Mammogram, right breast, CC view. 39-year-old patient.
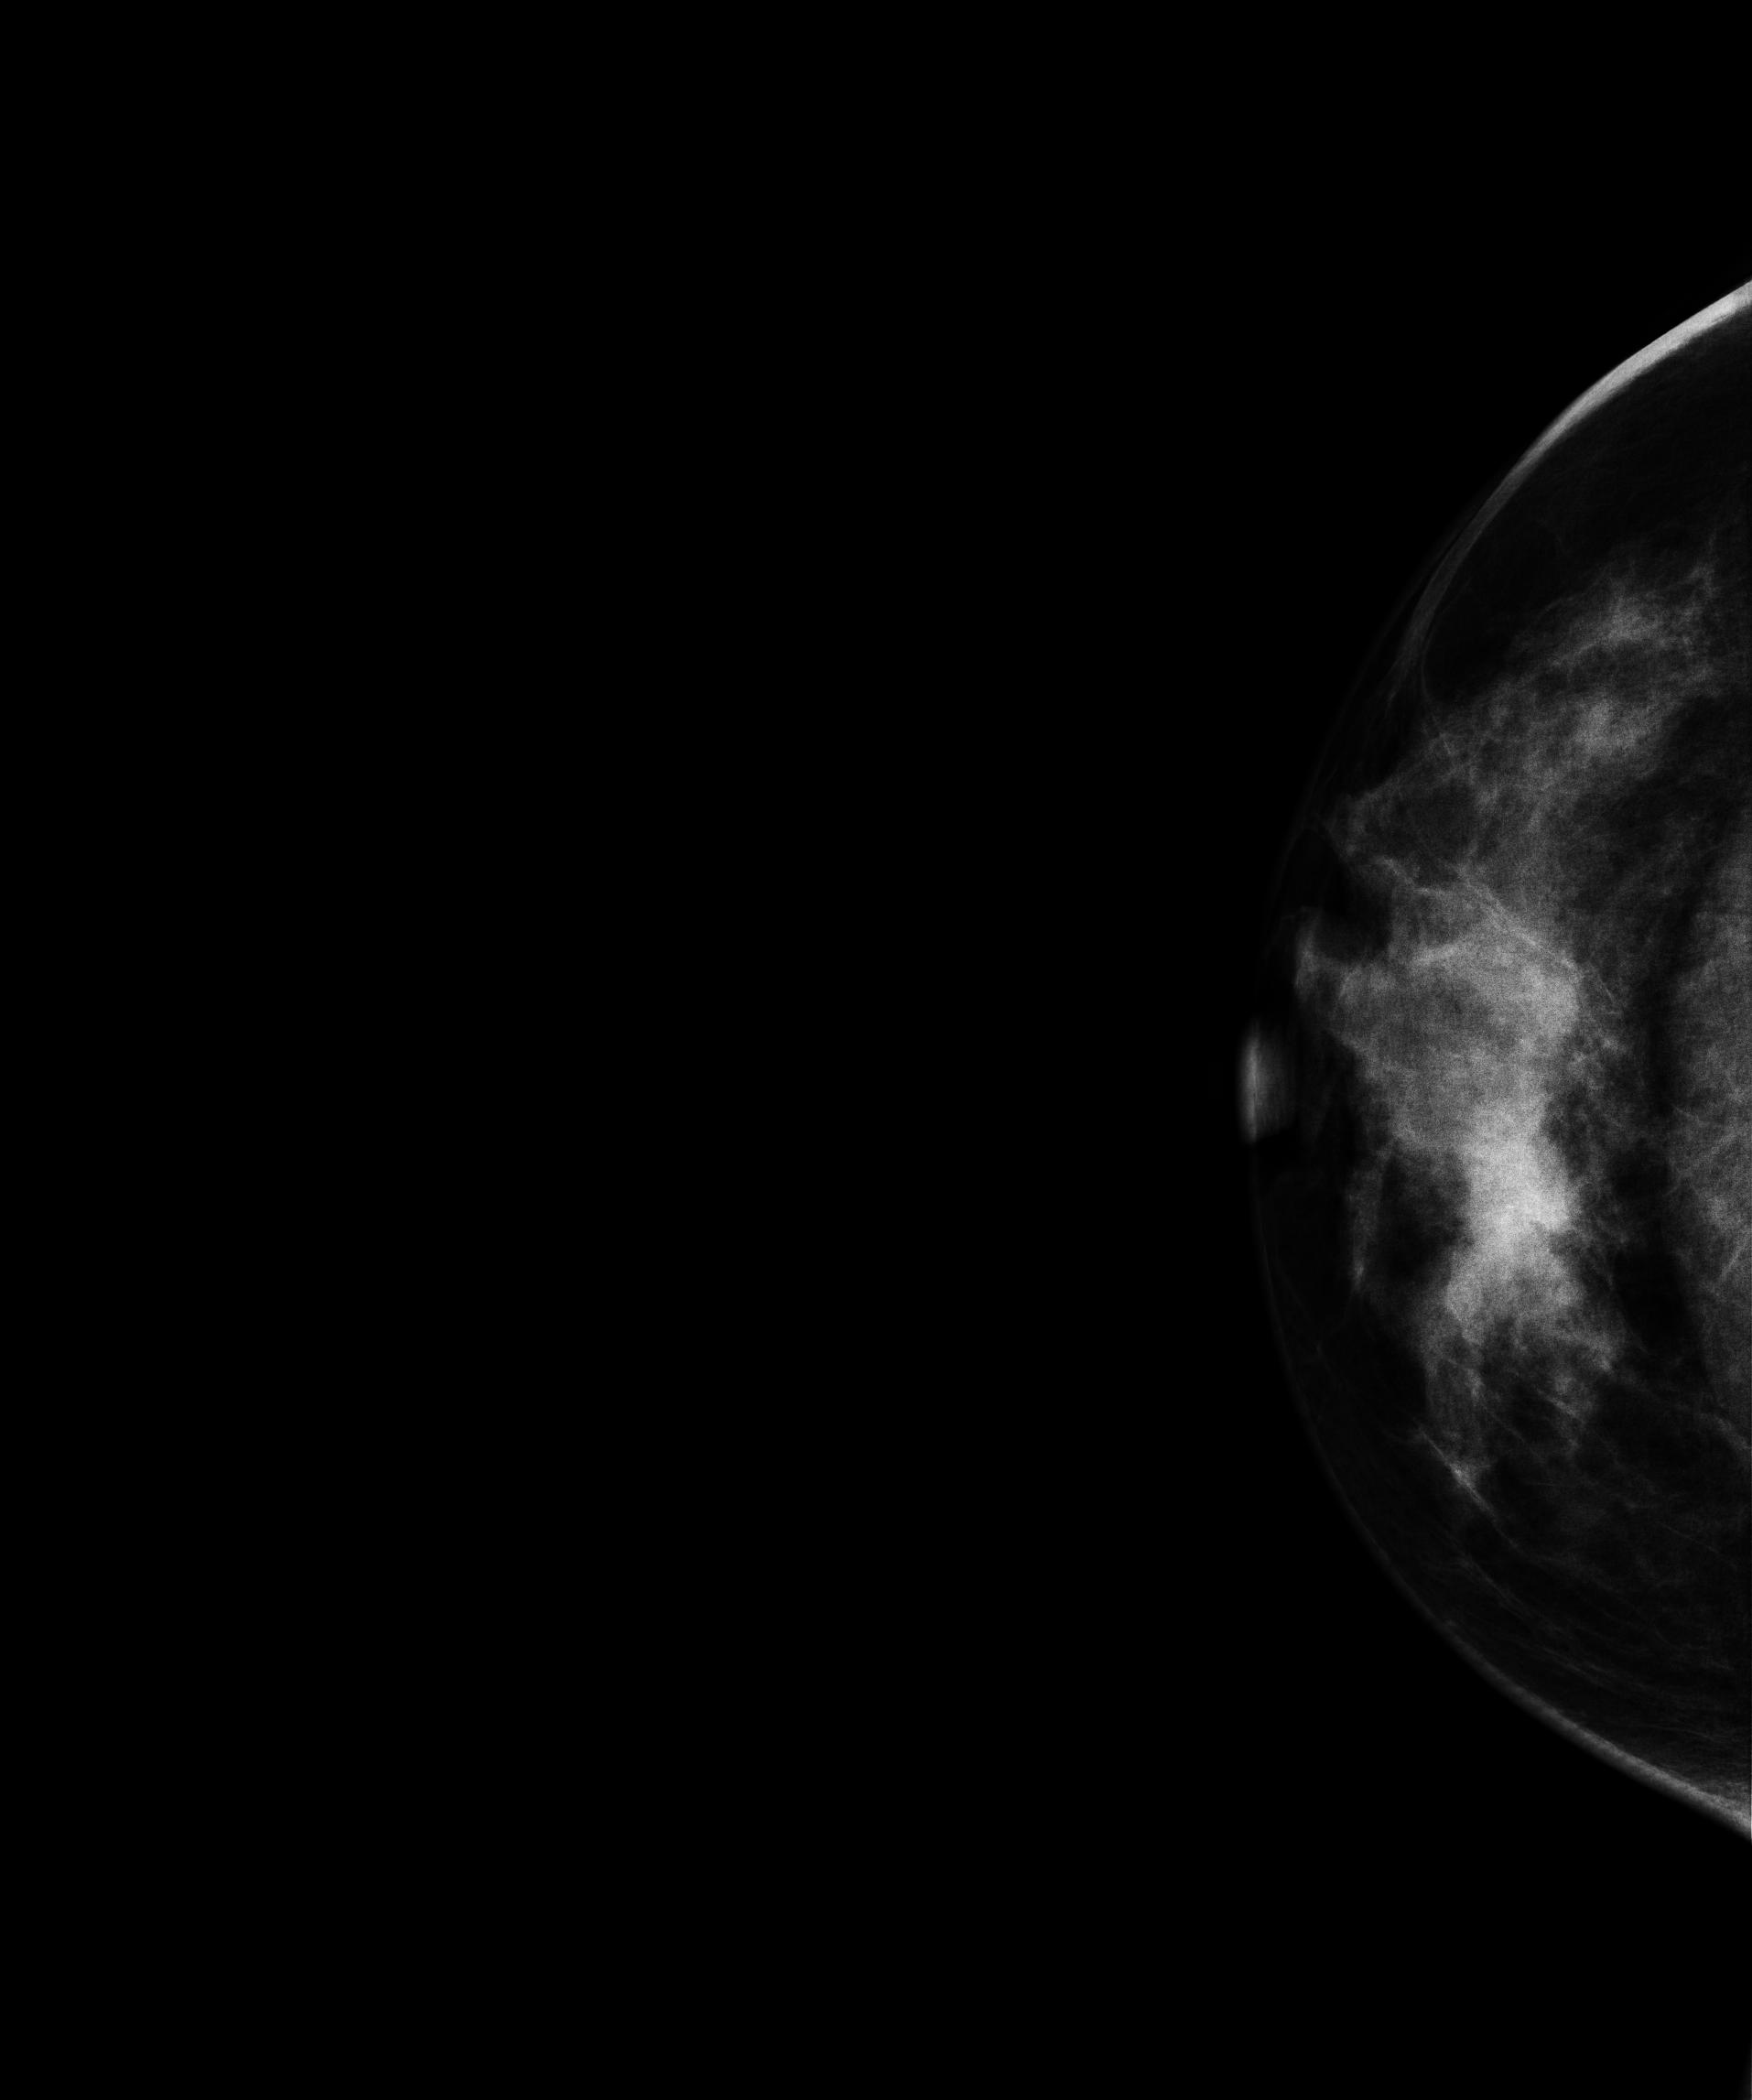
This breast has a mass, histologically confirmed malignant. Molecular subtype: luminal A.